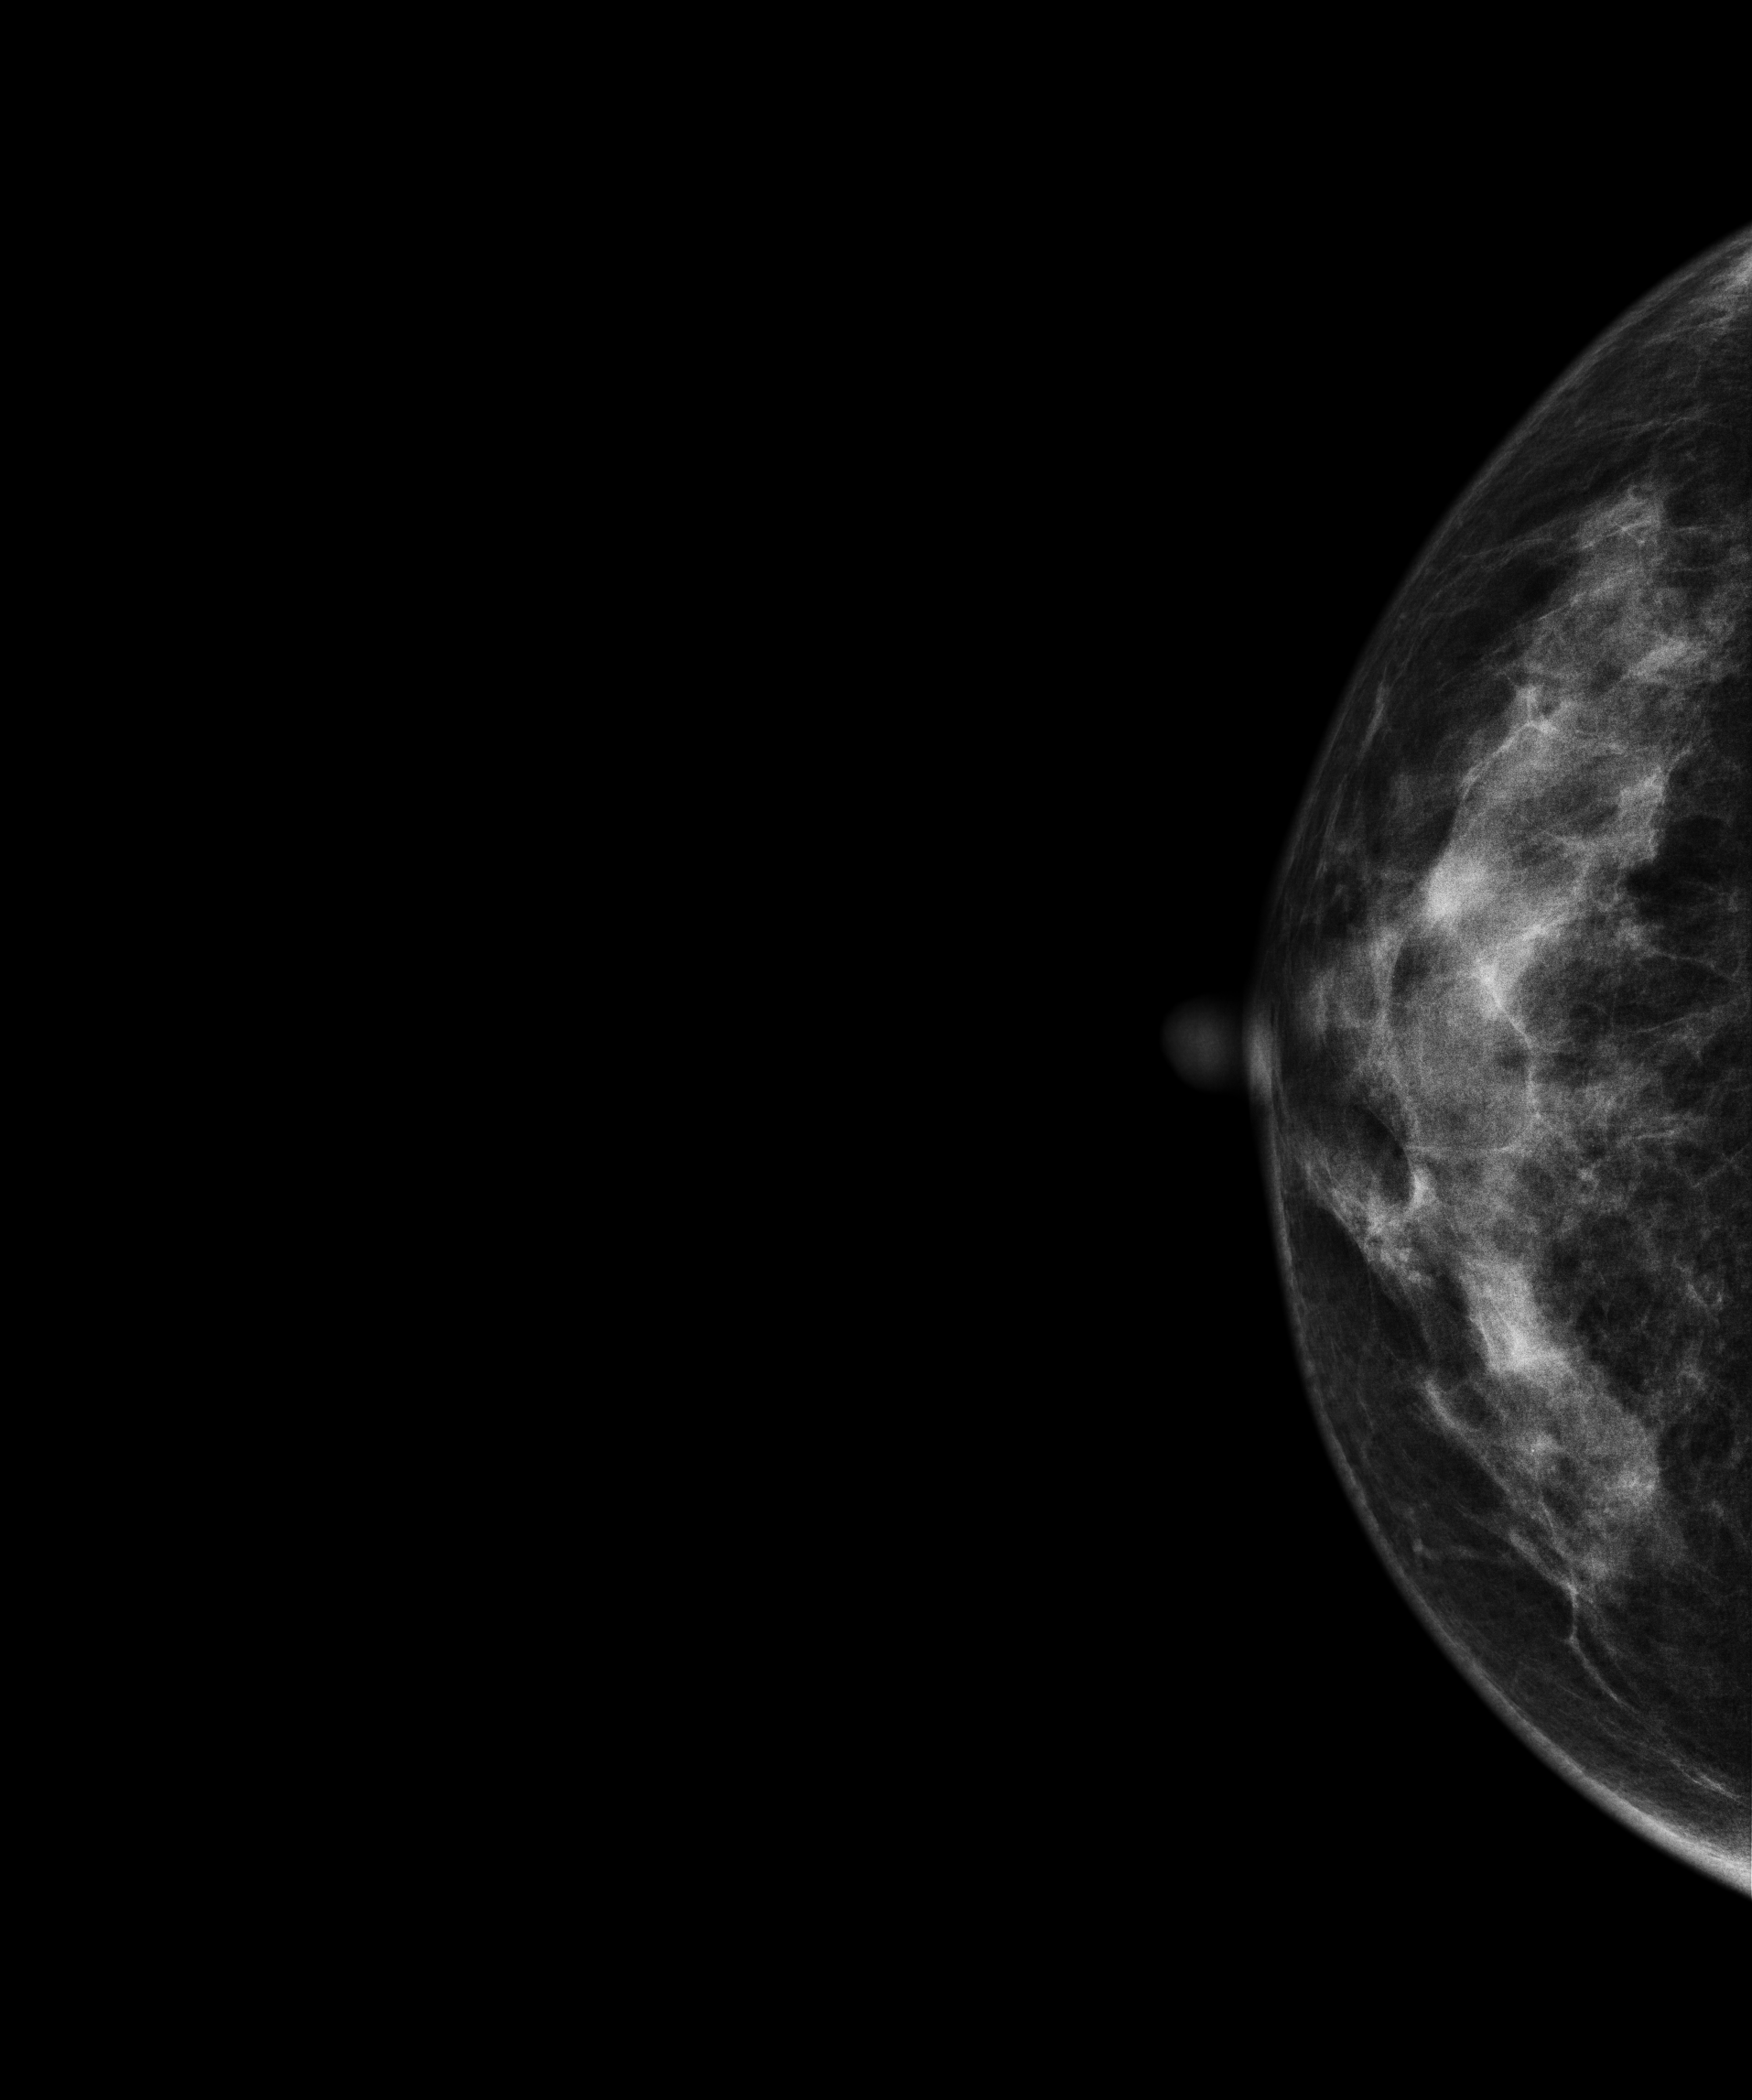
Digital mammography. Right breast, cranio-caudal projection. 43 y/o patient.
Contralateral breast — no documented abnormality on this side.